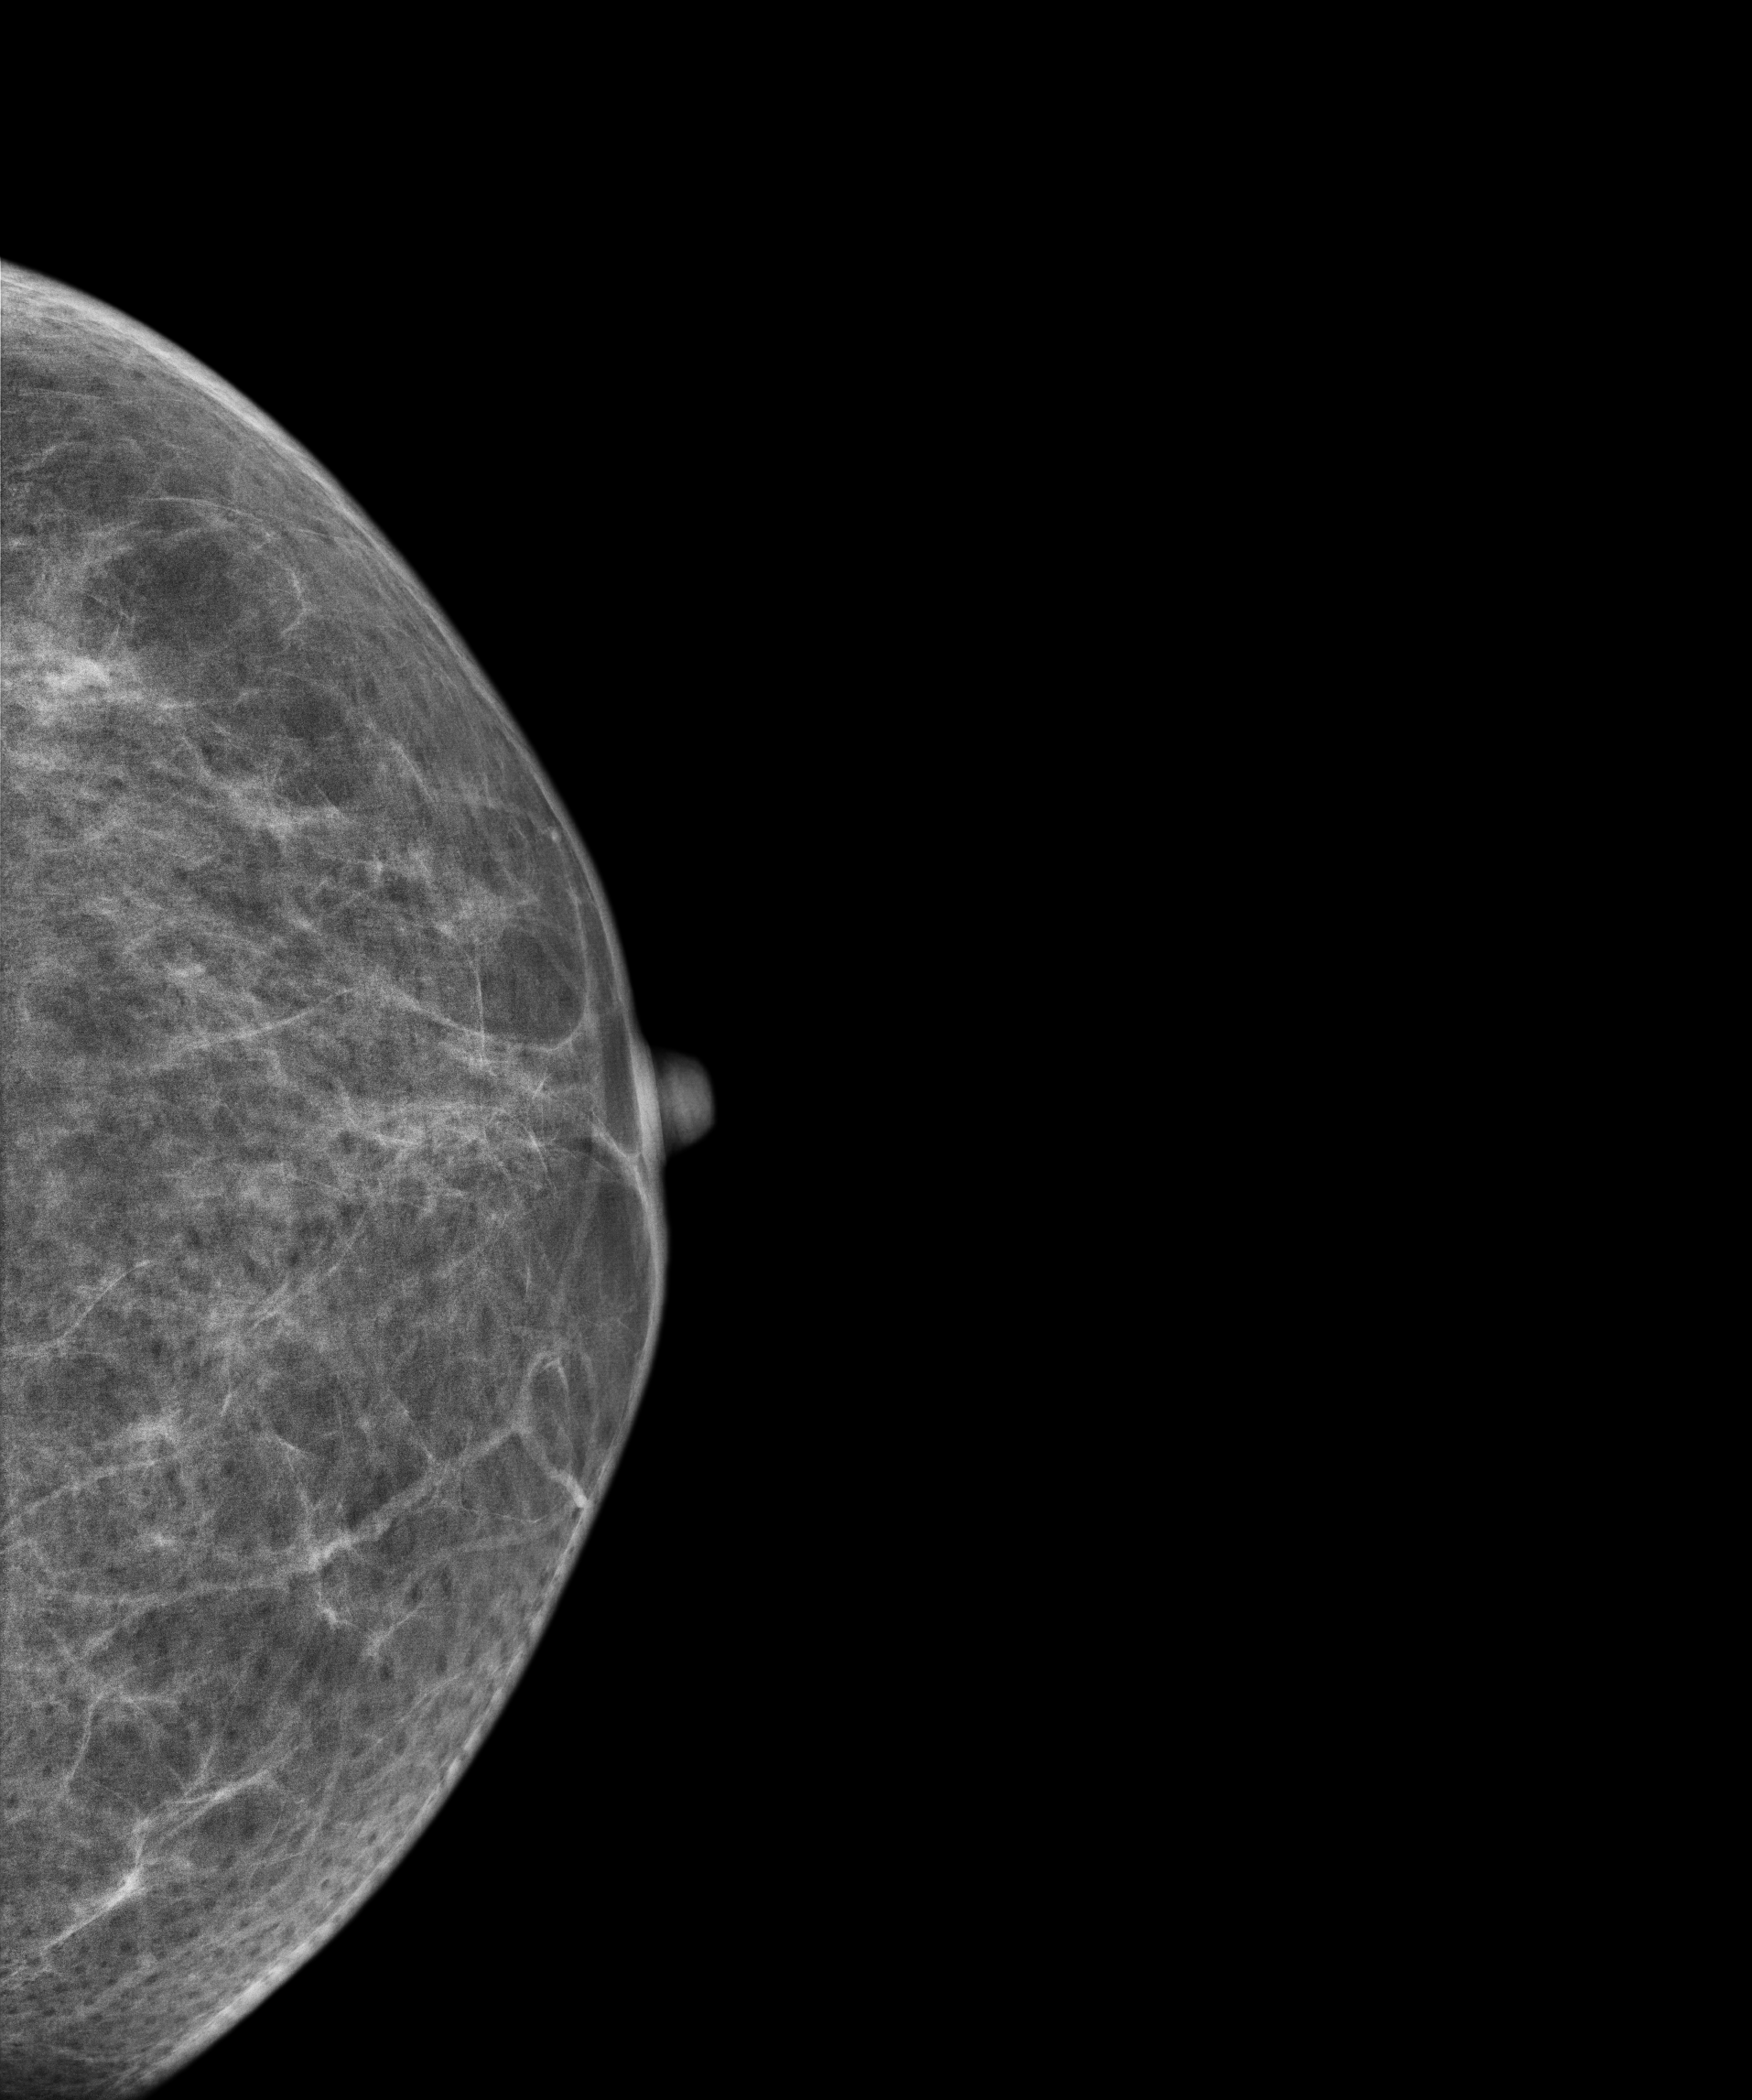
Mammogram, left breast, cranio-caudal view. Patient age 53.
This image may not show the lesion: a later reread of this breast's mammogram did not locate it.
This breast has a mass, biopsy-proven benign.